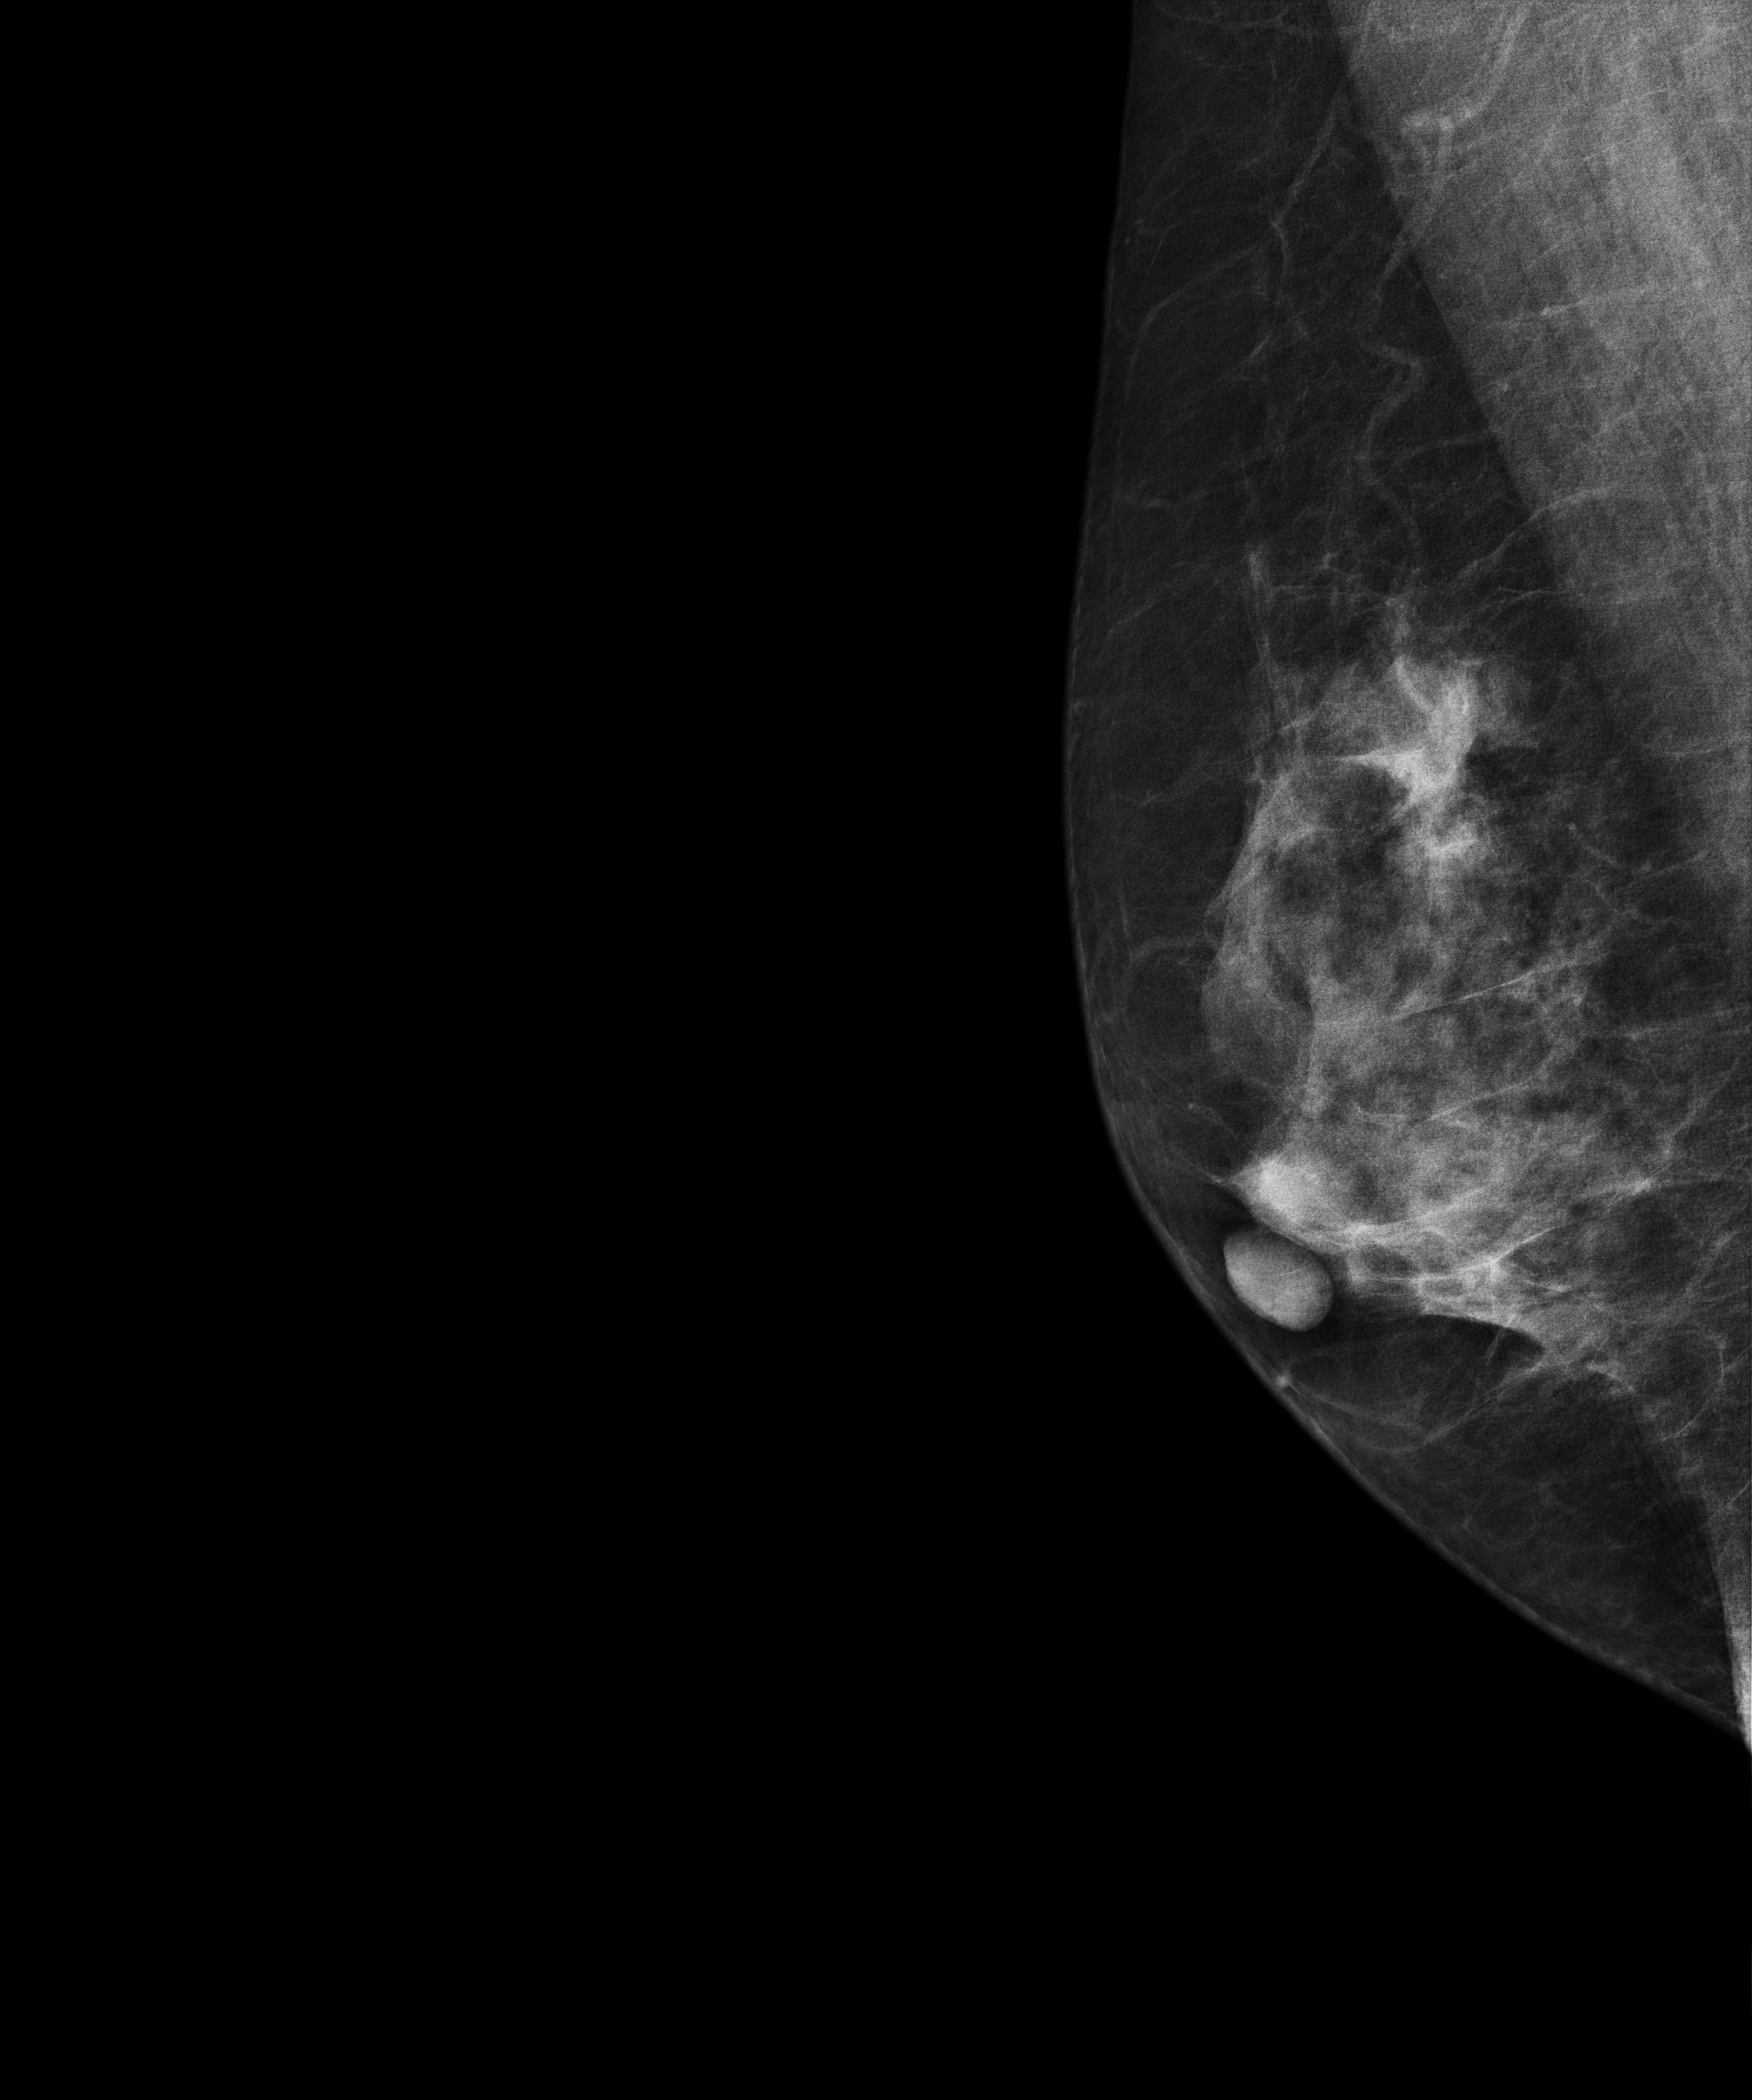
Mammogram — right MLO. Patient age 58.
This breast has a mass, pathology-confirmed malignant.